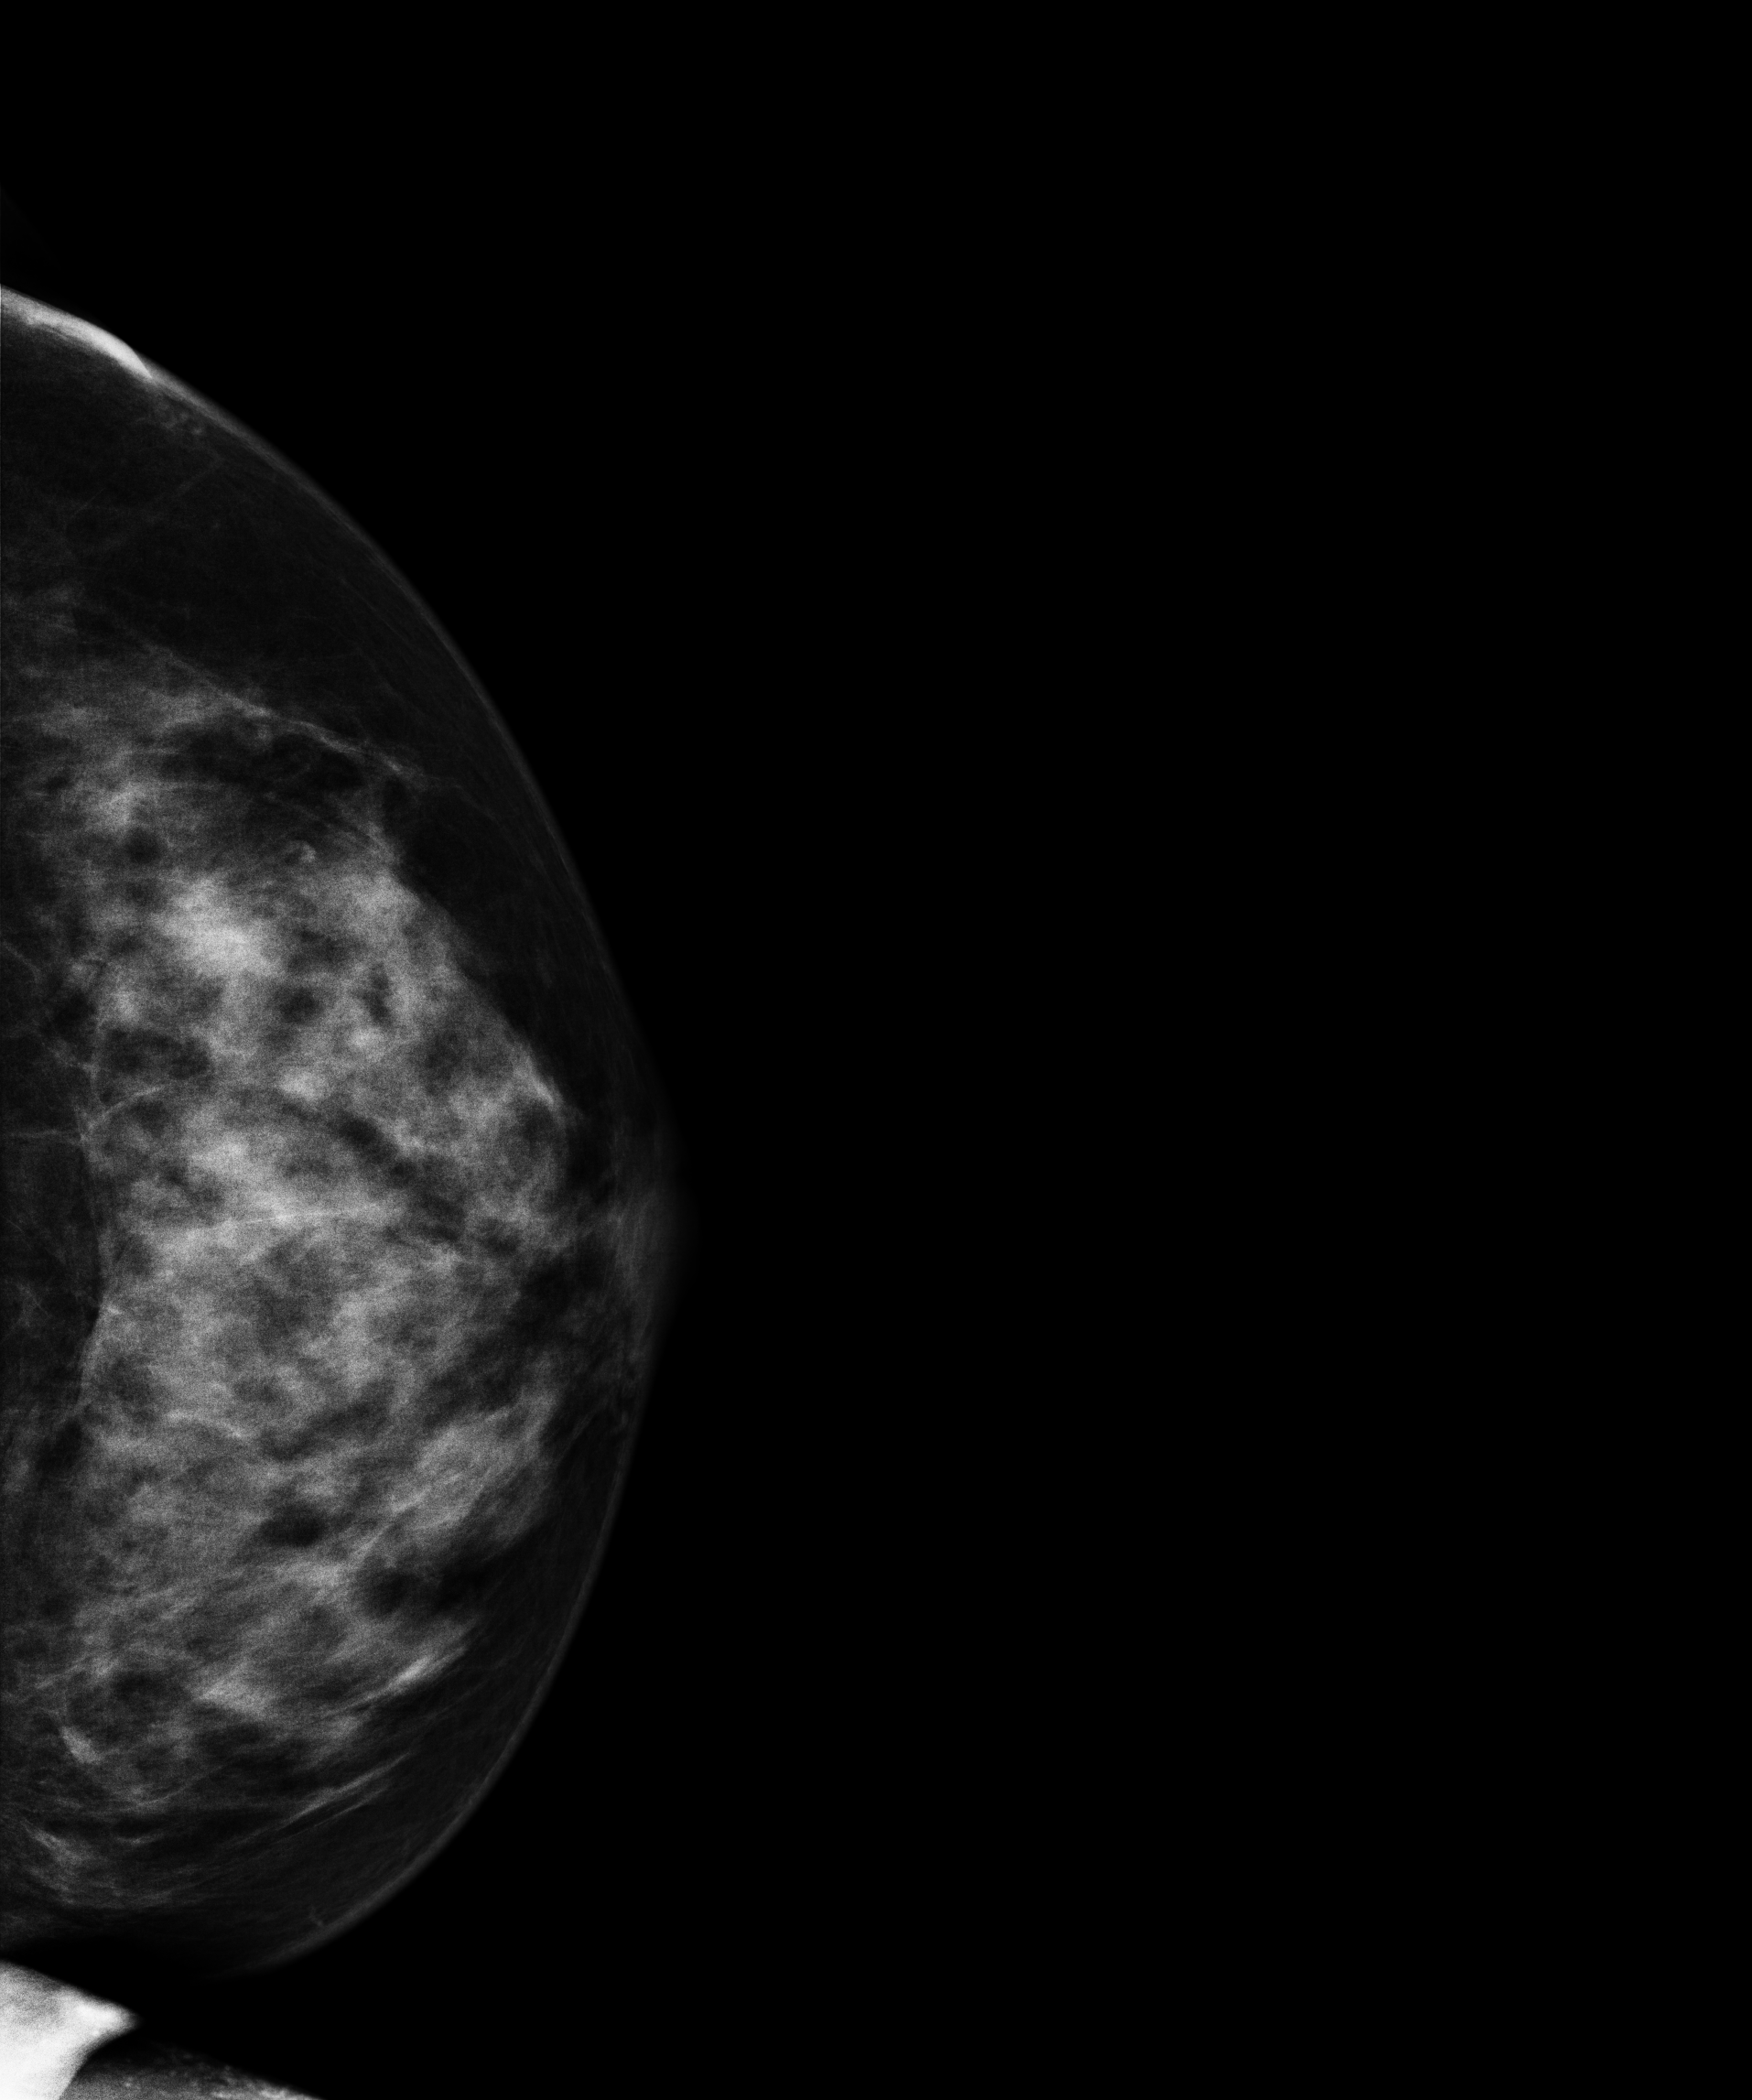
Digital mammography. Left breast, cranio-caudal projection. 47 y/o patient.
Contralateral breast — no documented abnormality on this side.